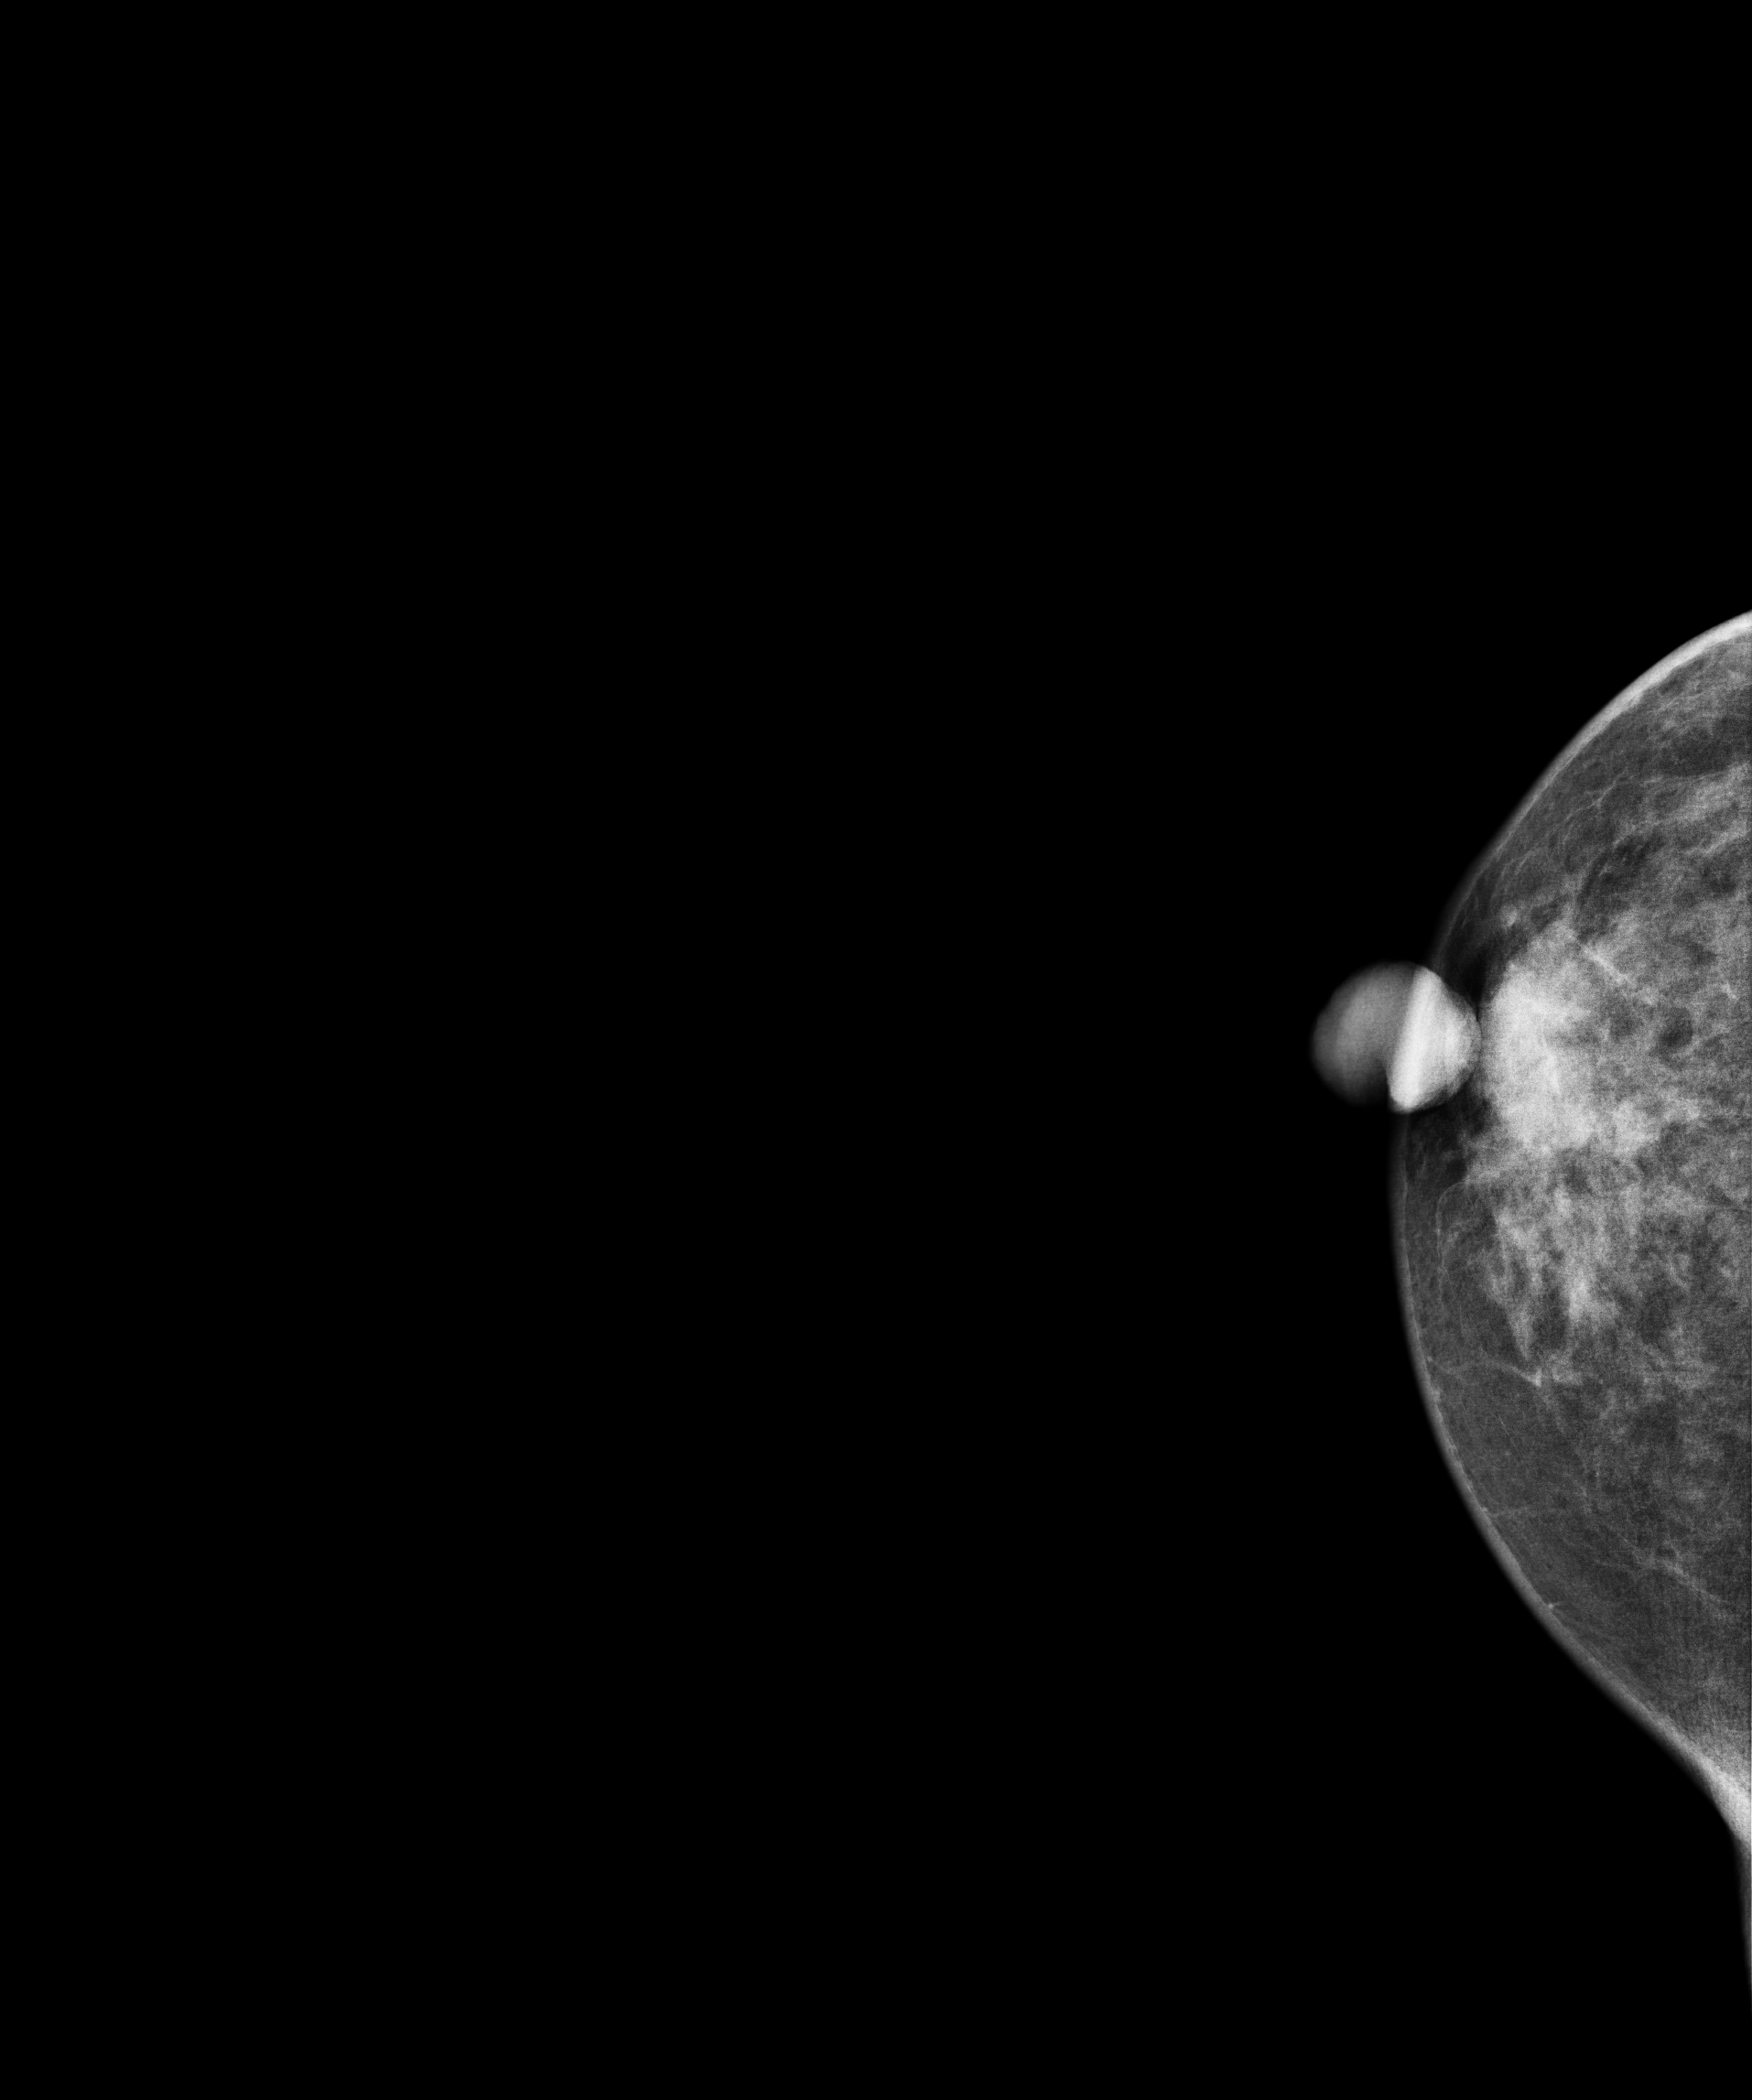
Mammogram, right breast, cranio-caudal view. 37 y/o patient.
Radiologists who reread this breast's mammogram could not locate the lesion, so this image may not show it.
This breast has a mass, biopsy-proven benign.